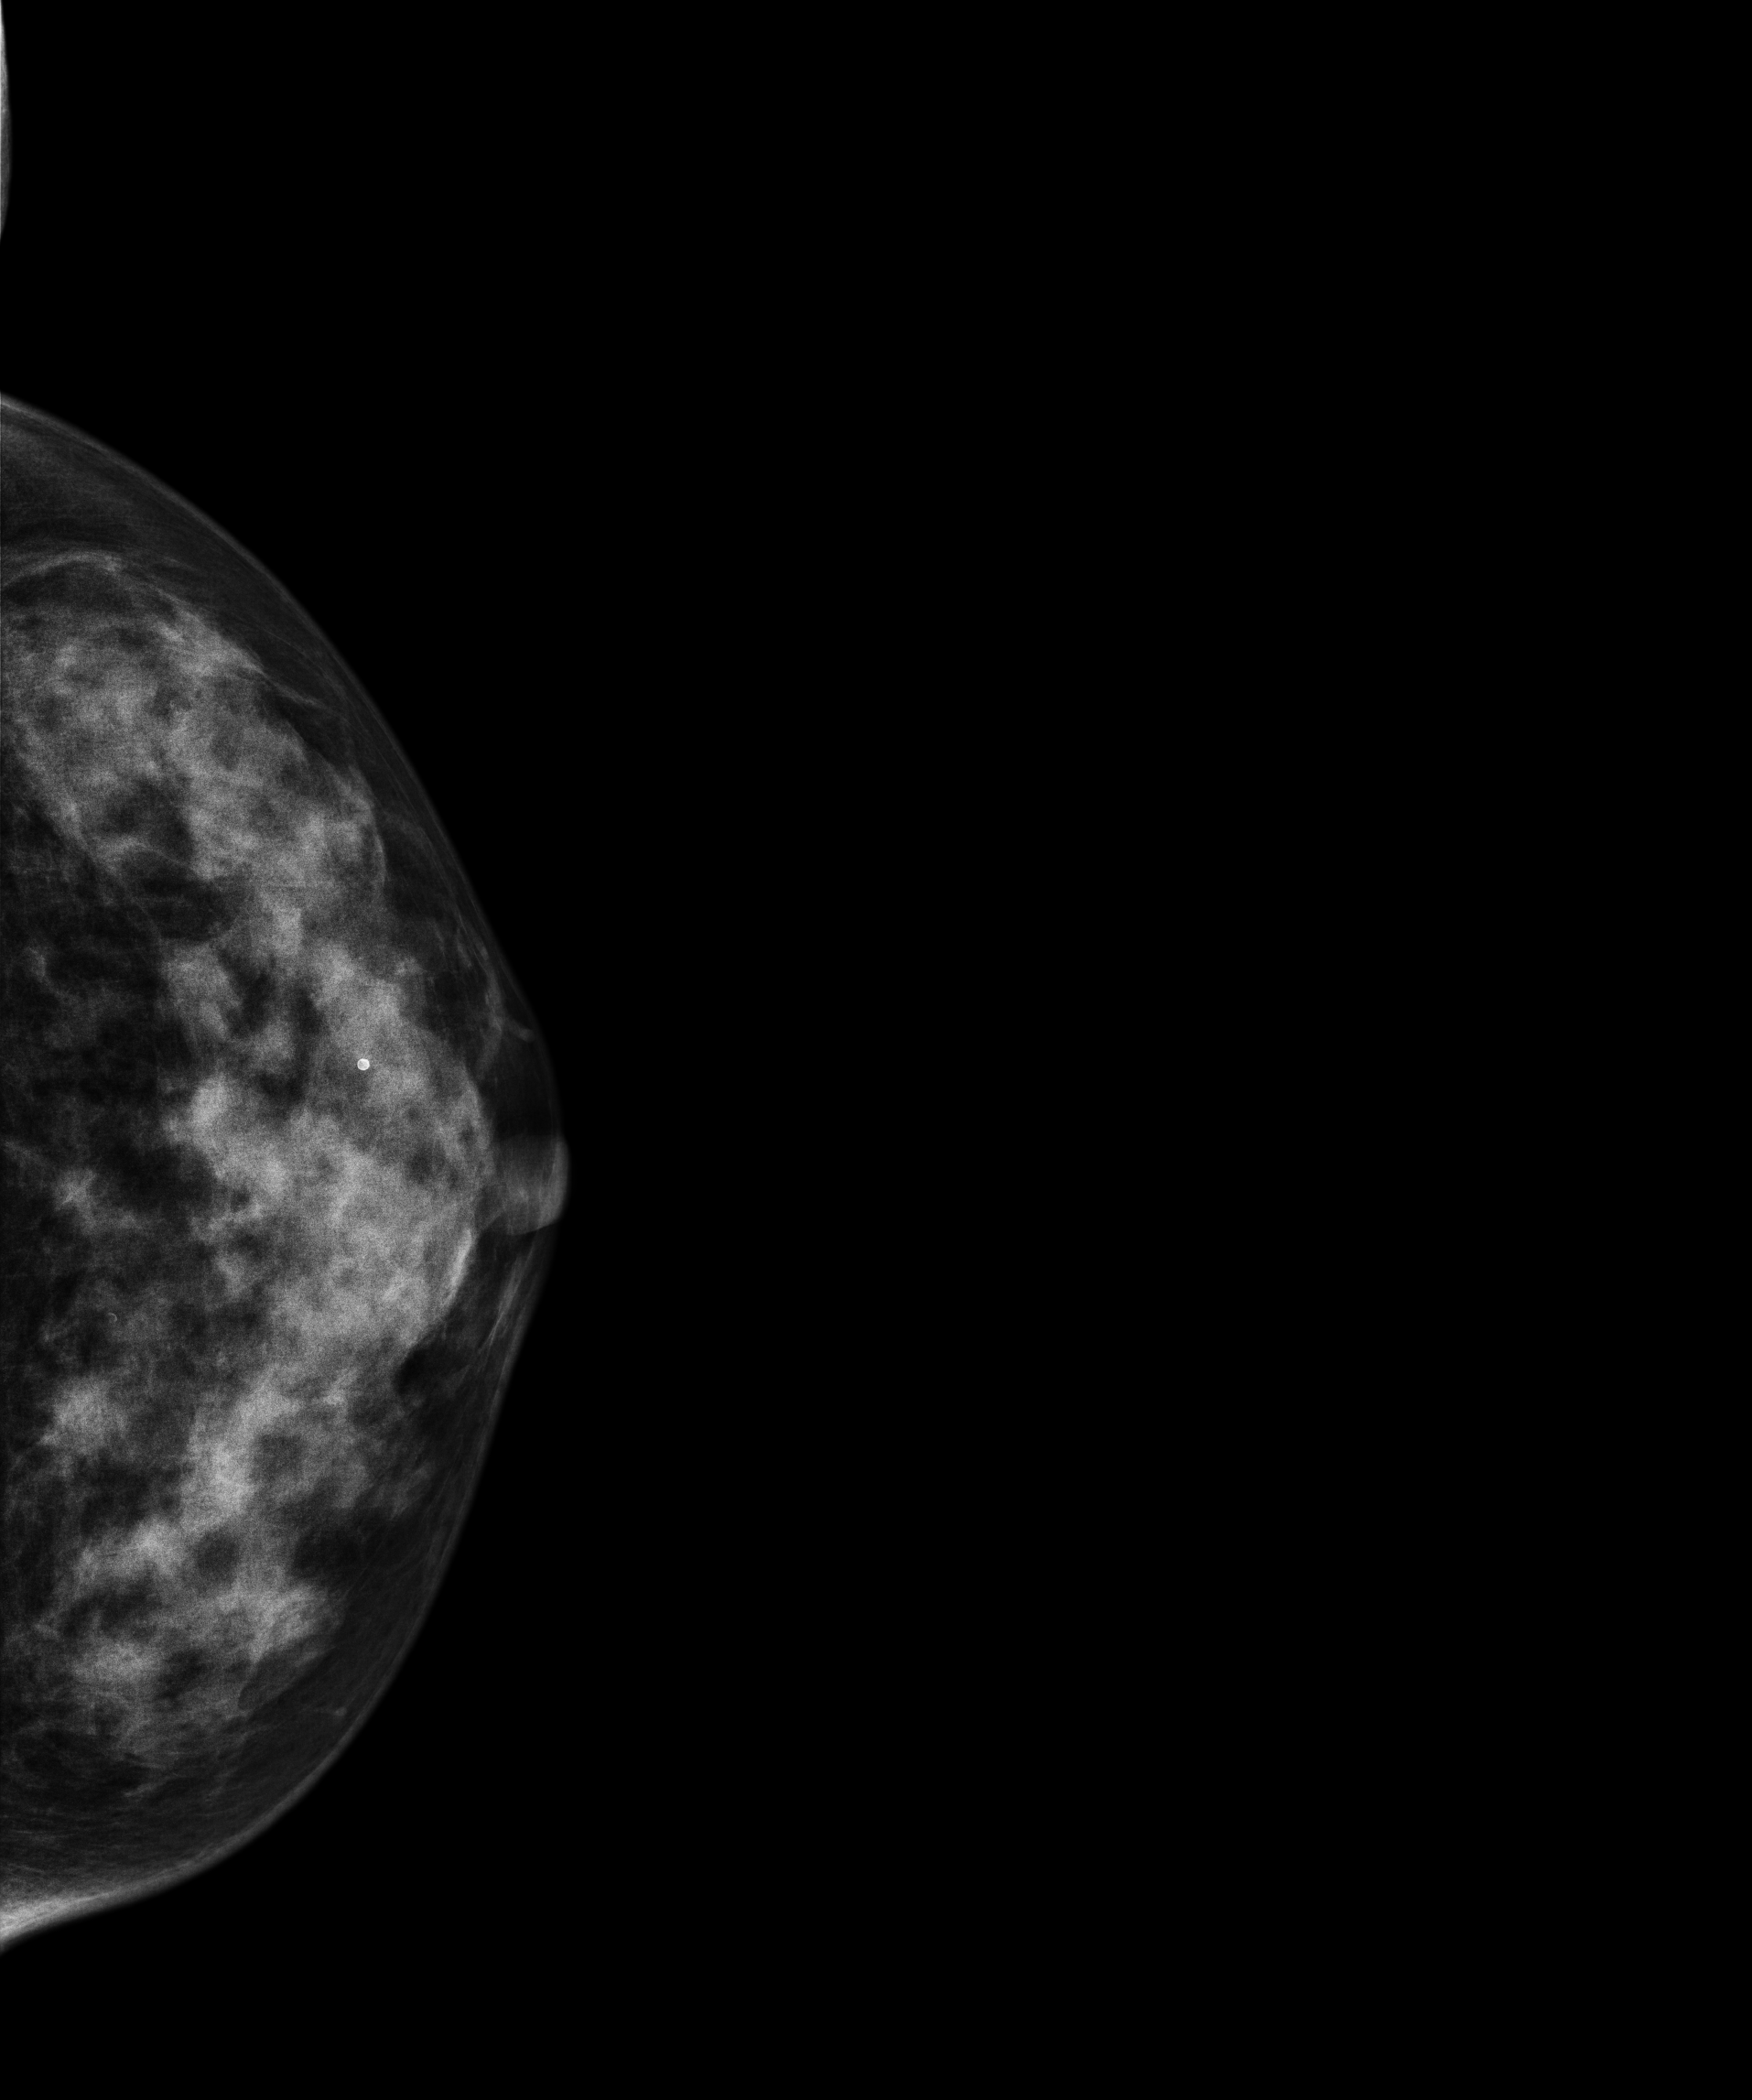
CC mammogram of the left breast. 47 y/o patient.
Contralateral breast — no documented abnormality on this side.